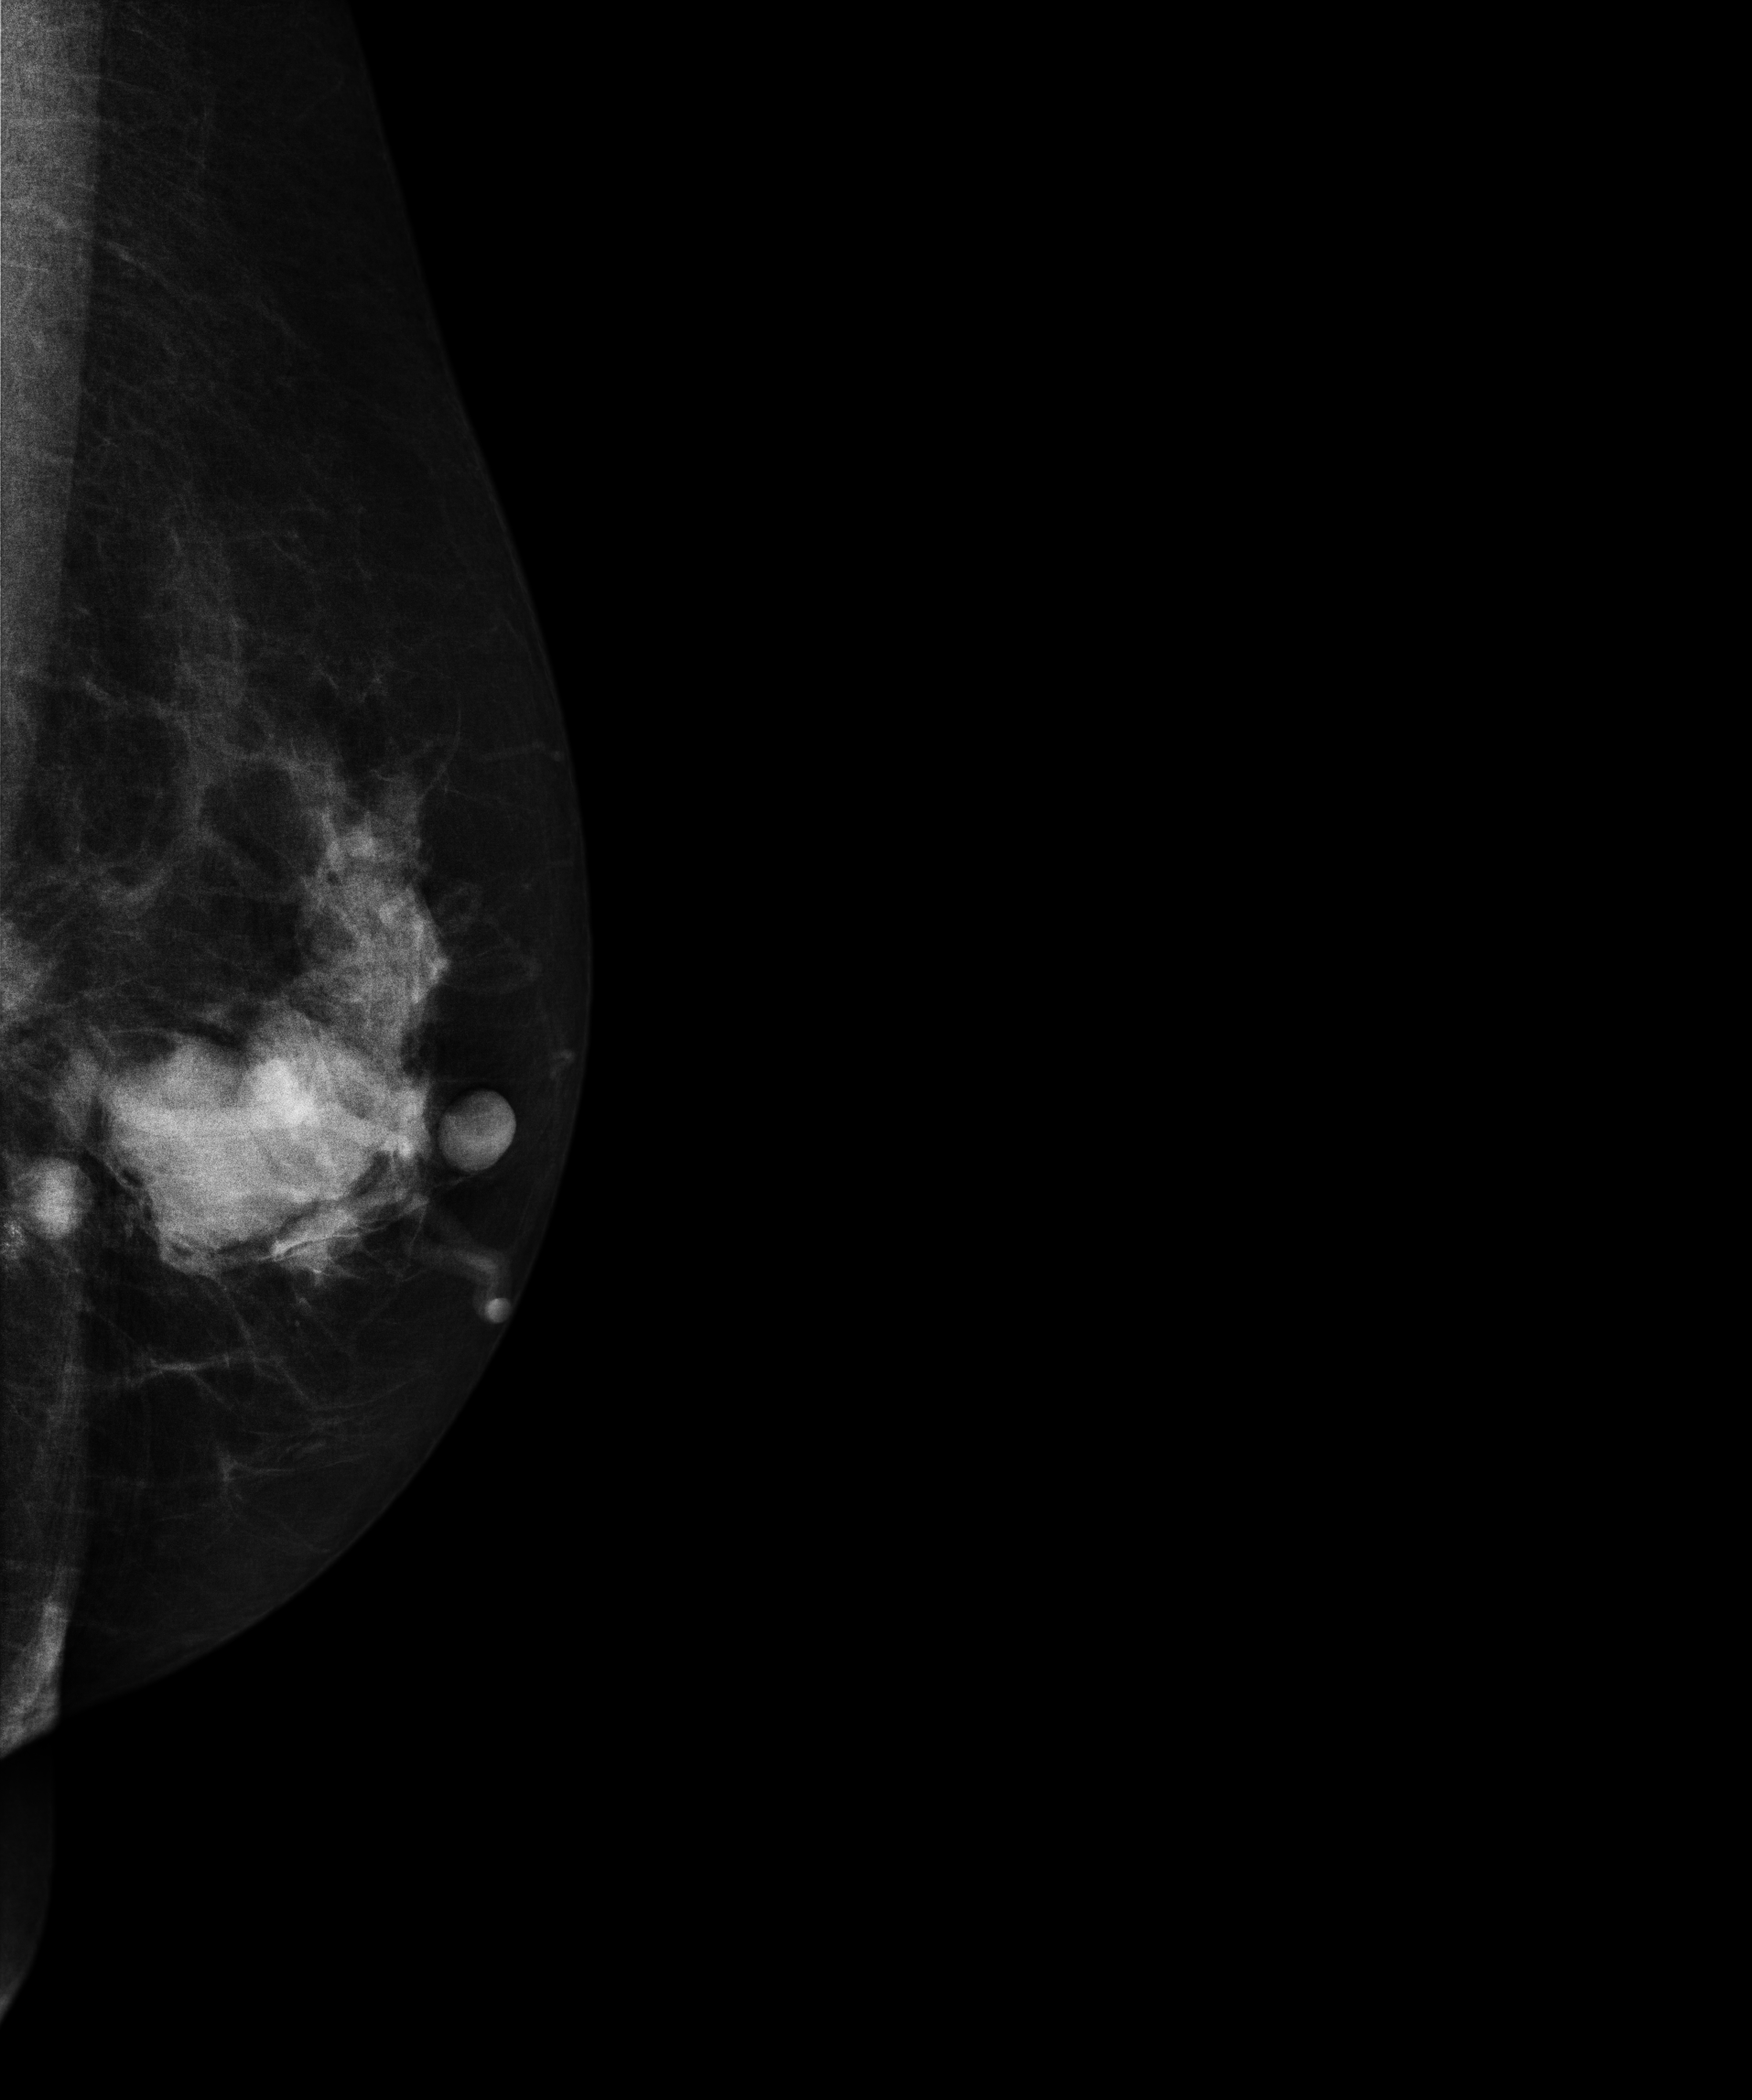
Mammogram — left MLO. 71-year-old patient.
This breast has a mass, histologically confirmed malignant.